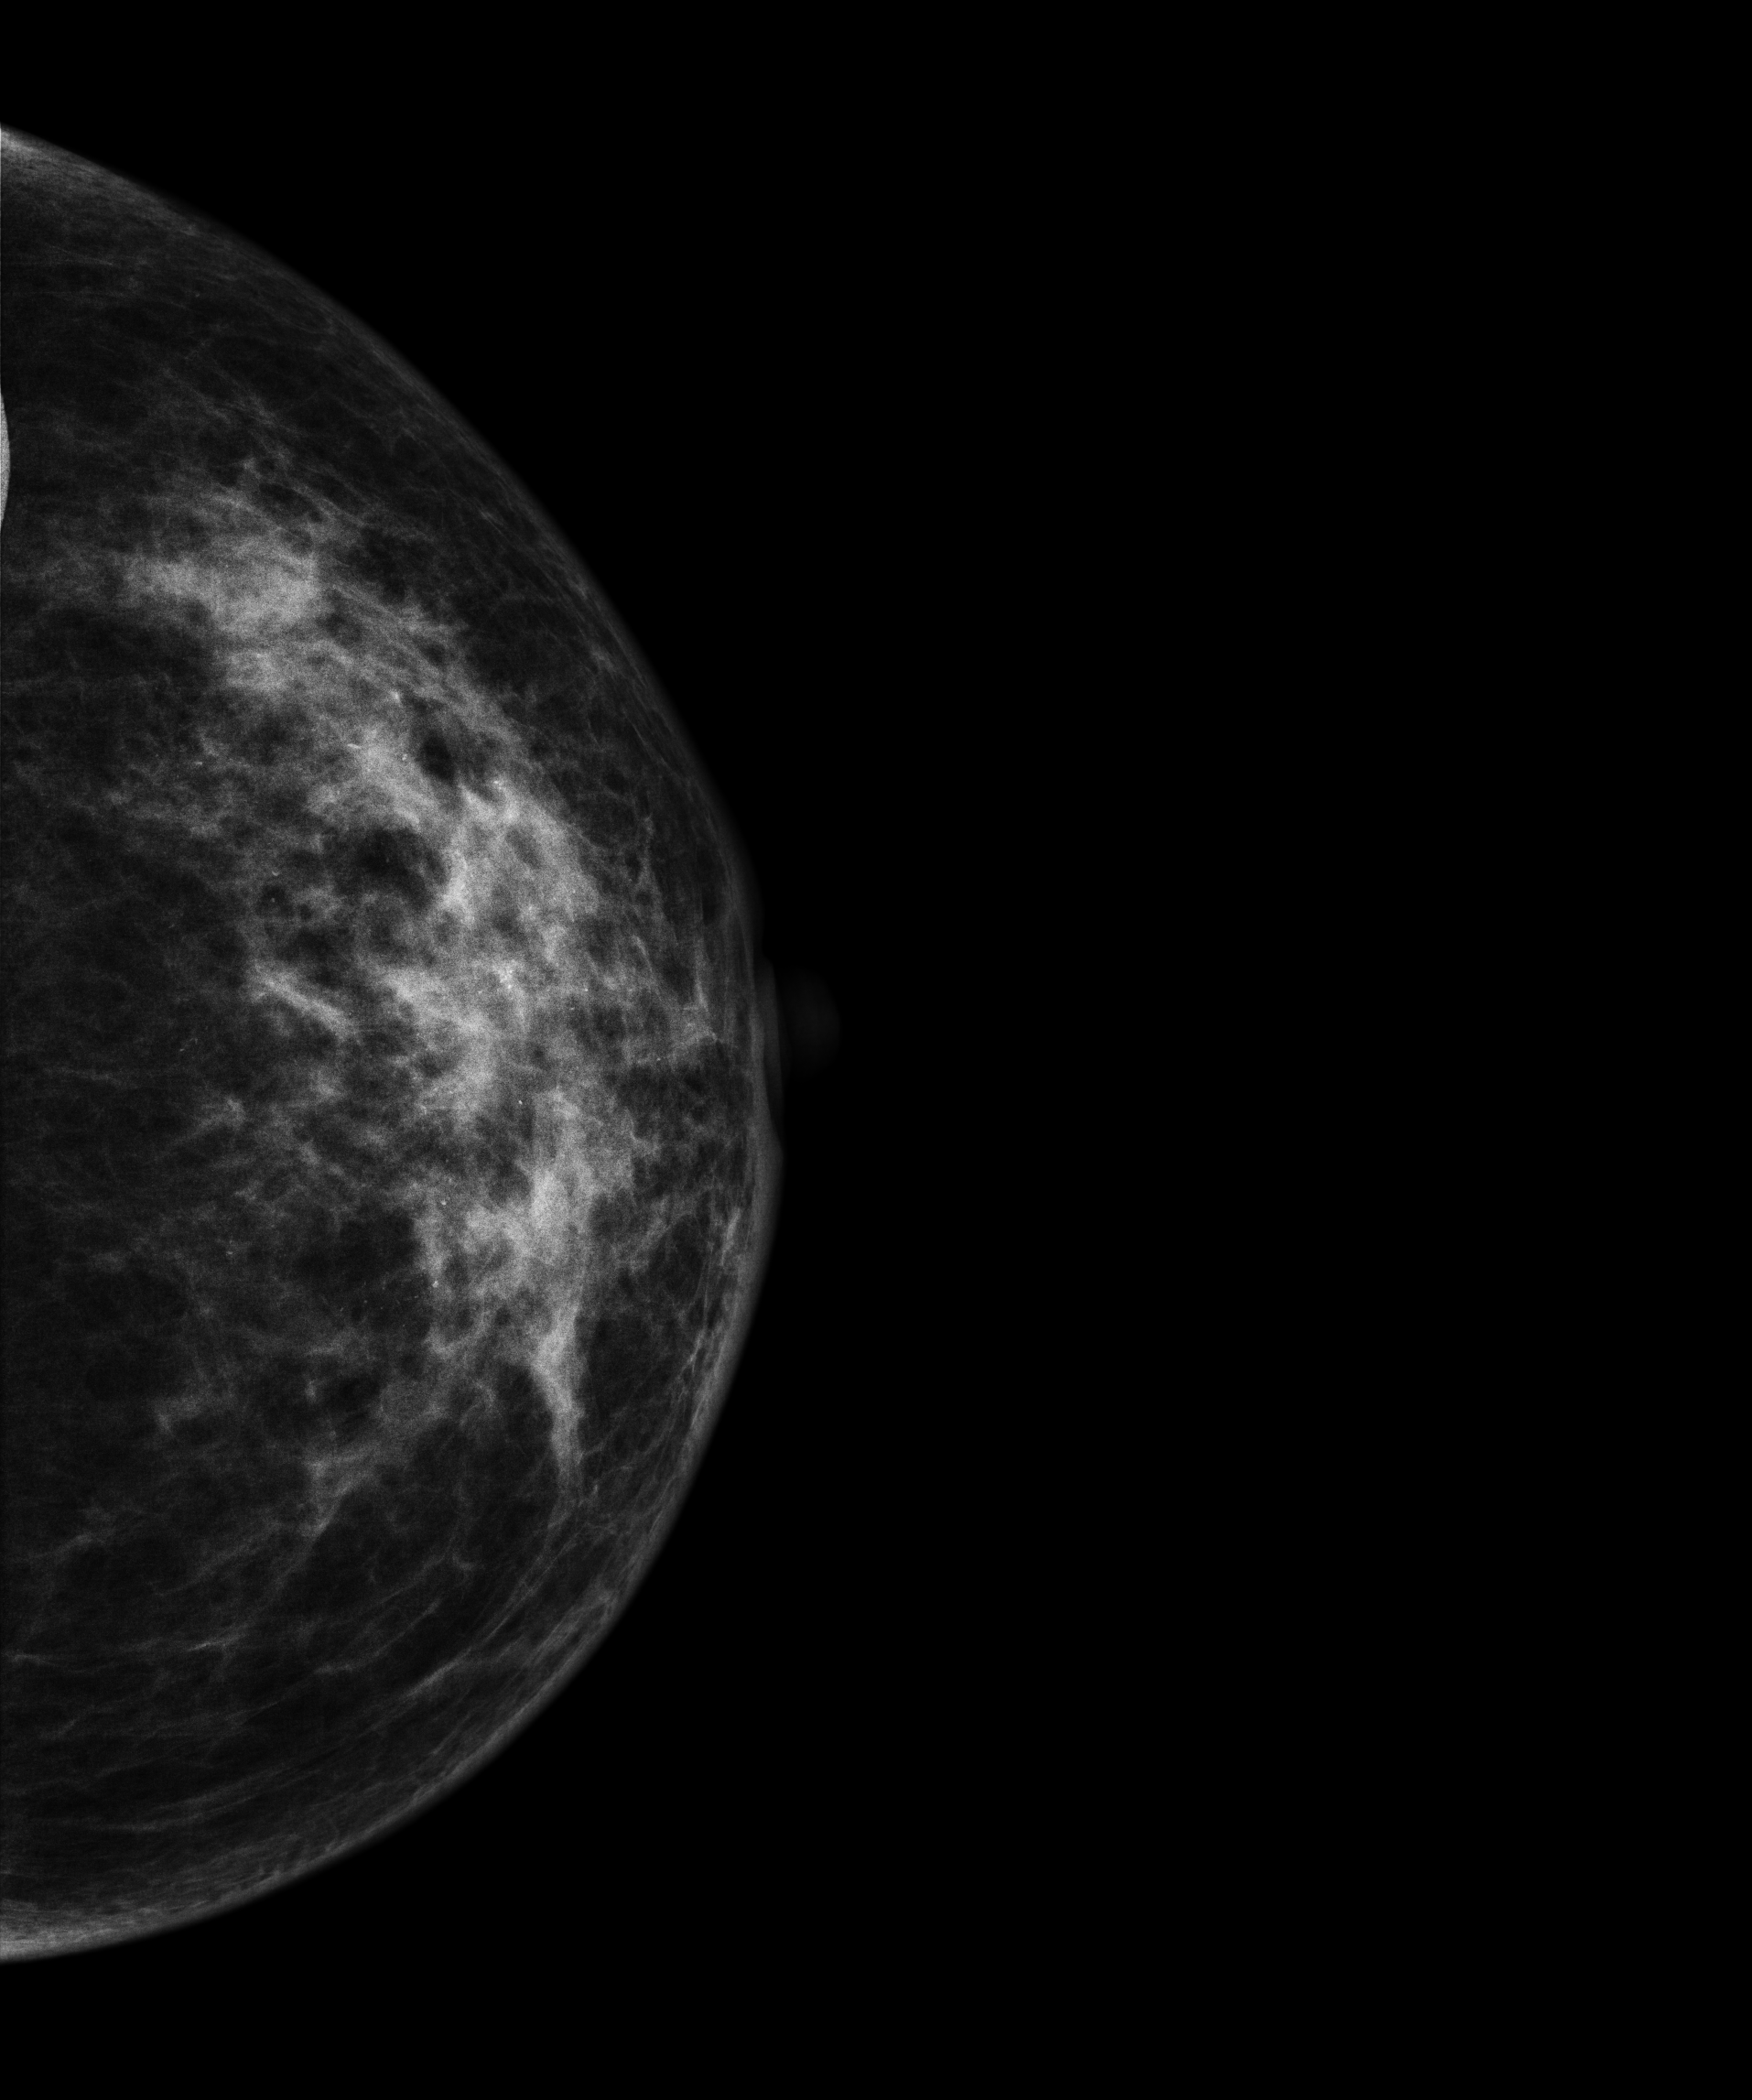
CC mammogram of the left breast. Patient age 57.
This breast has calcifications, histologically confirmed malignant. Molecular subtype: luminal B.